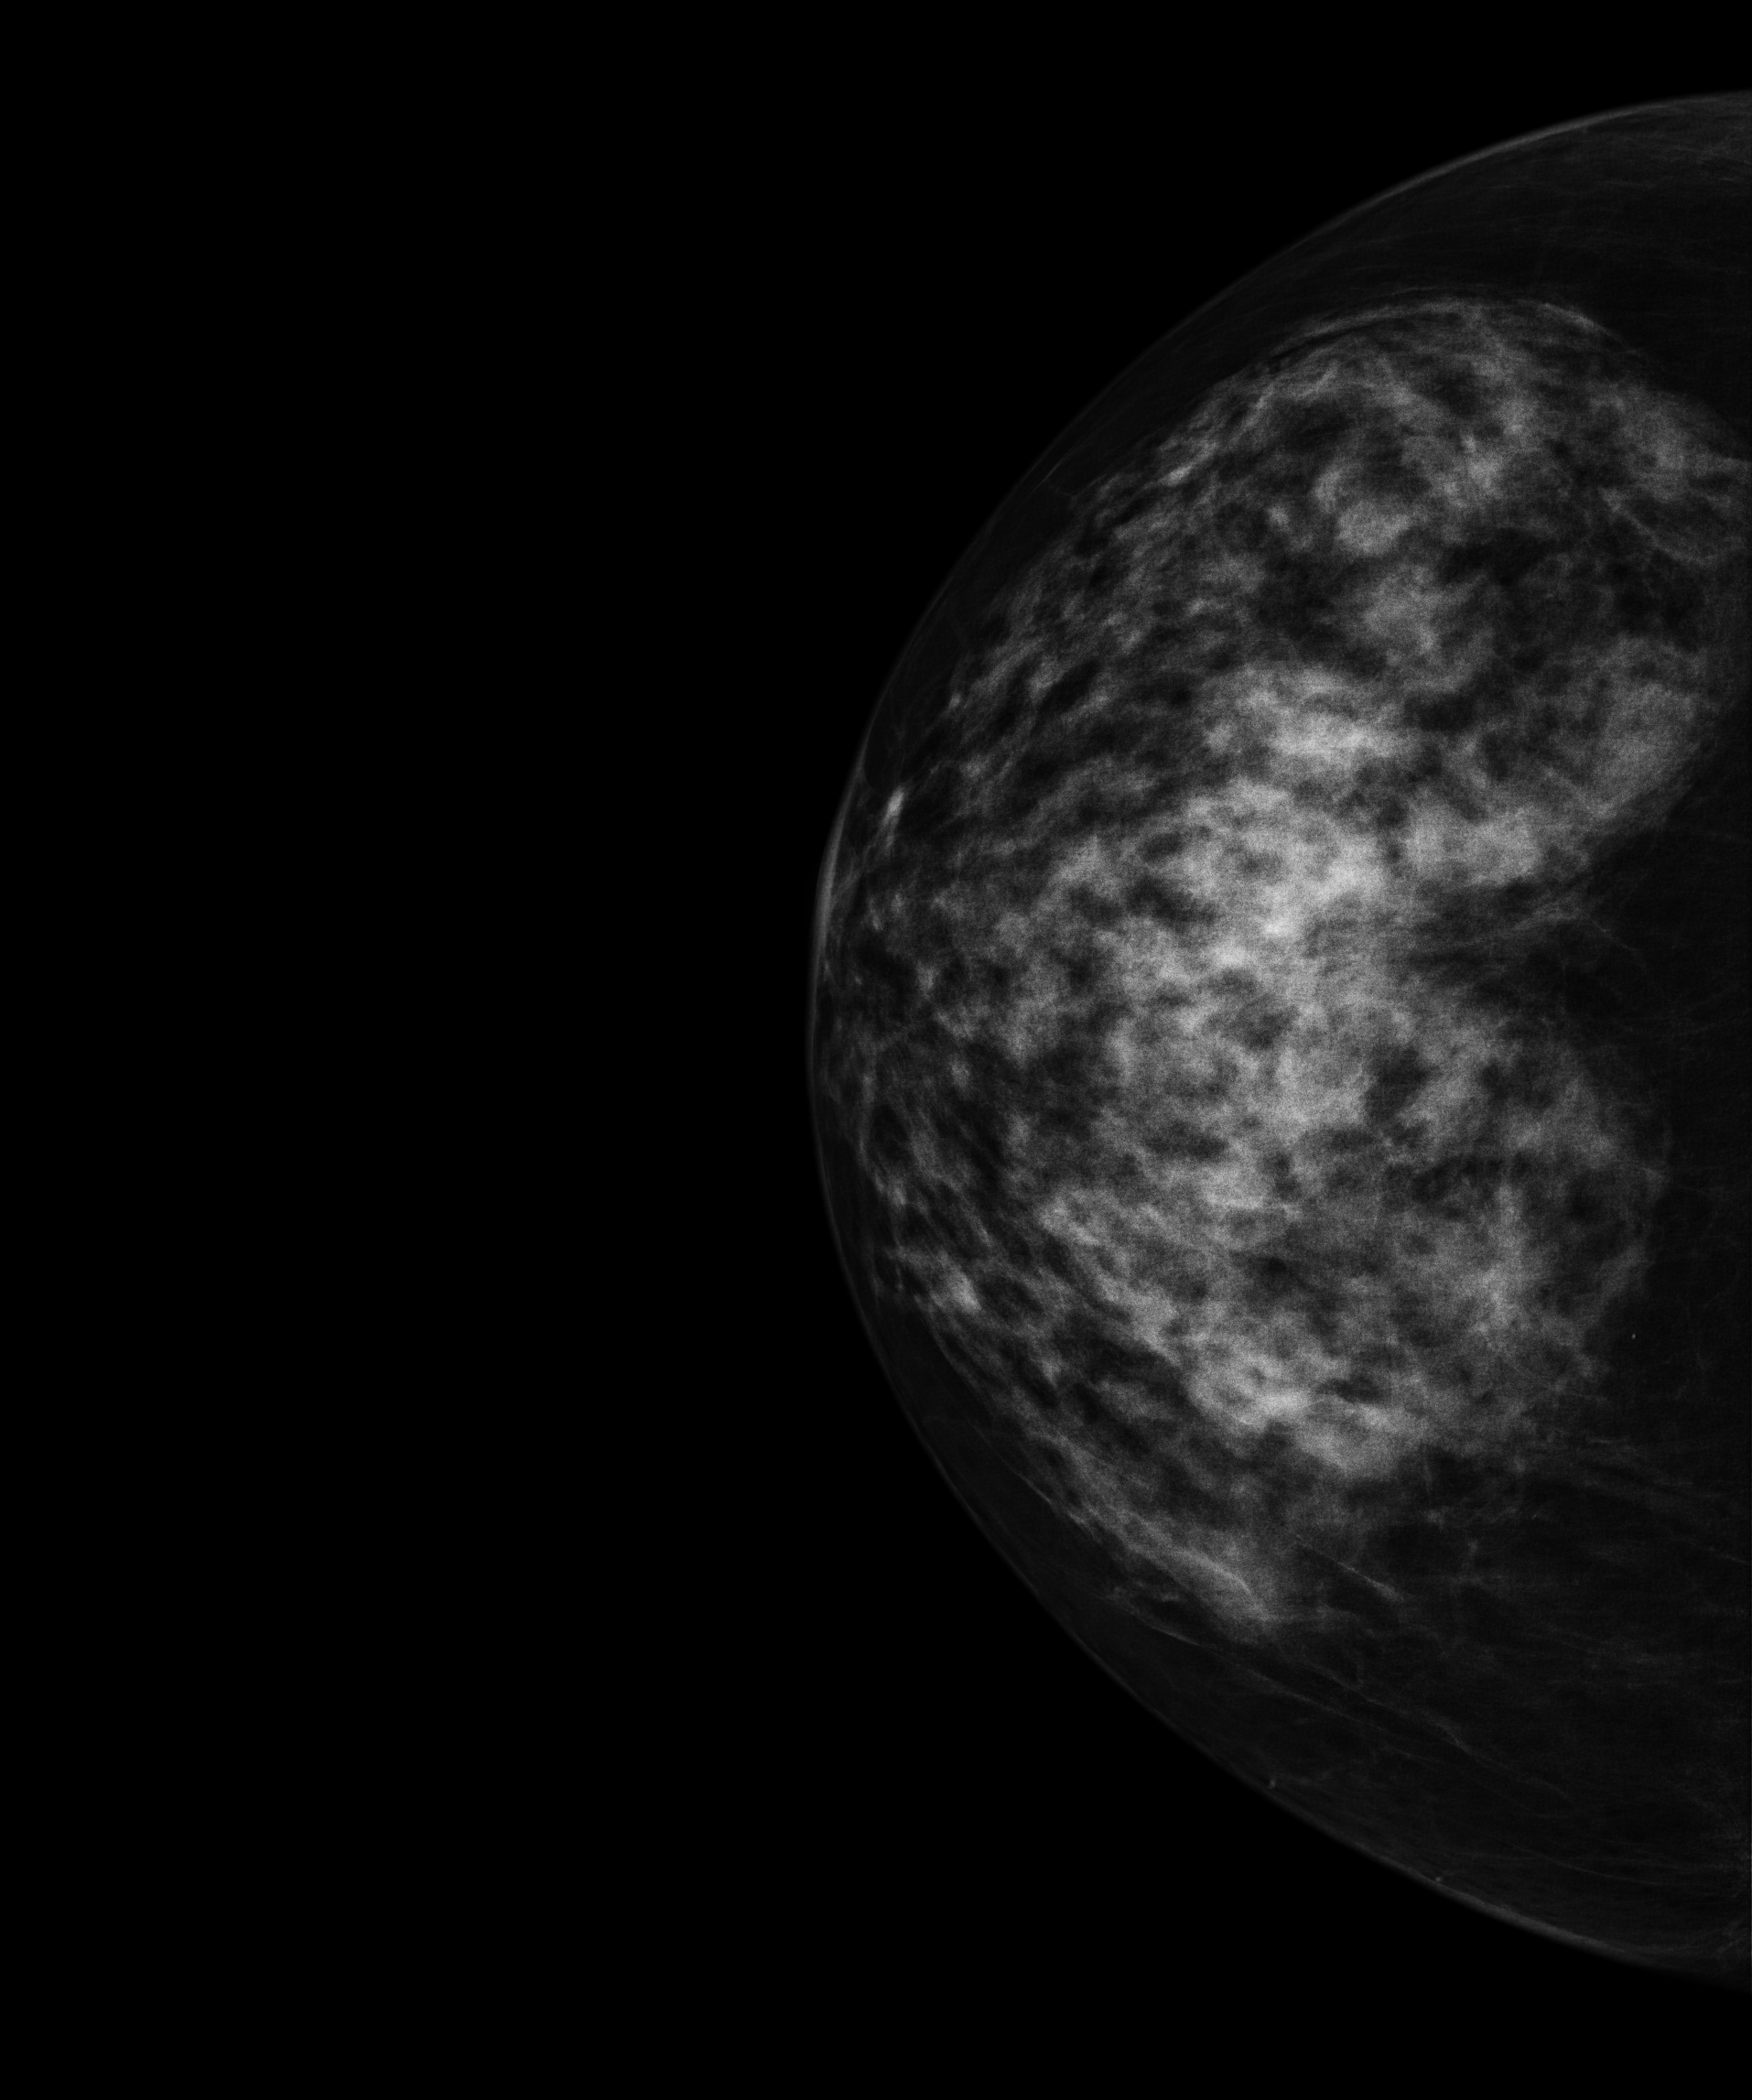
Mammogram — right CC. Patient age 56.
Contralateral breast — no documented abnormality on this side.